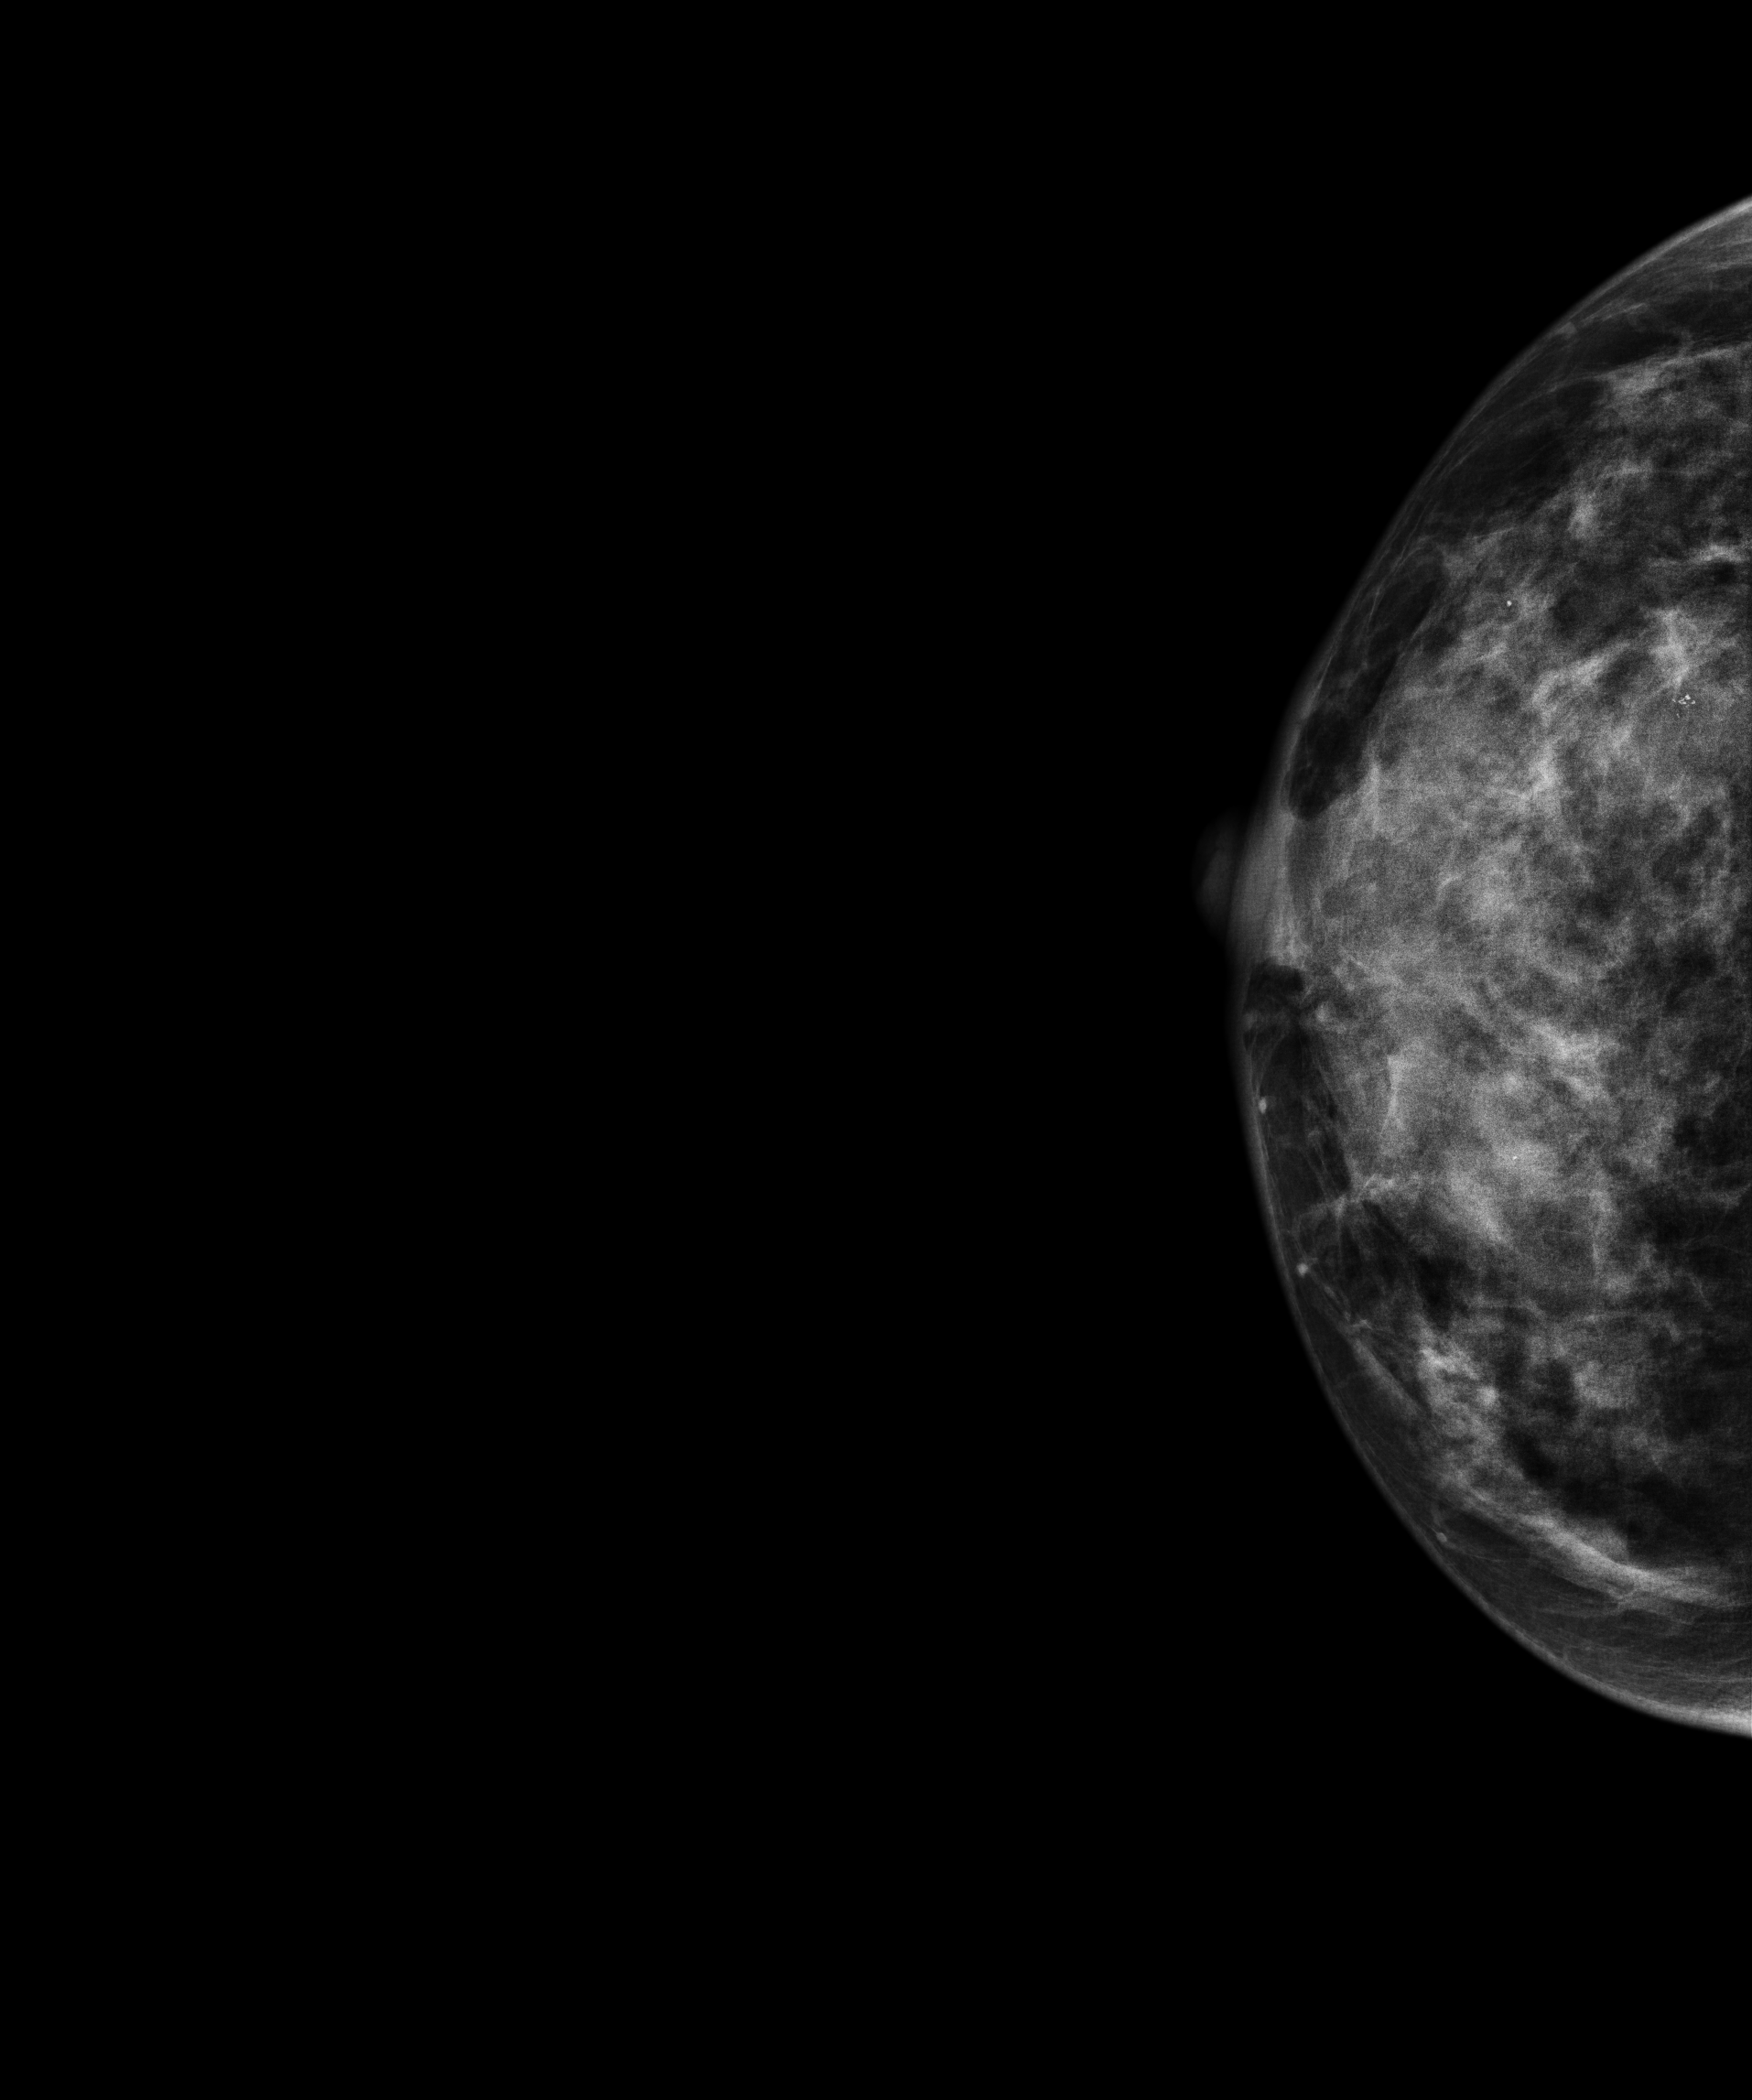
CC mammogram of the right breast. 52 y/o patient.
This breast has calcifications, biopsy-confirmed malignant. Molecular subtype: HER2-enriched.